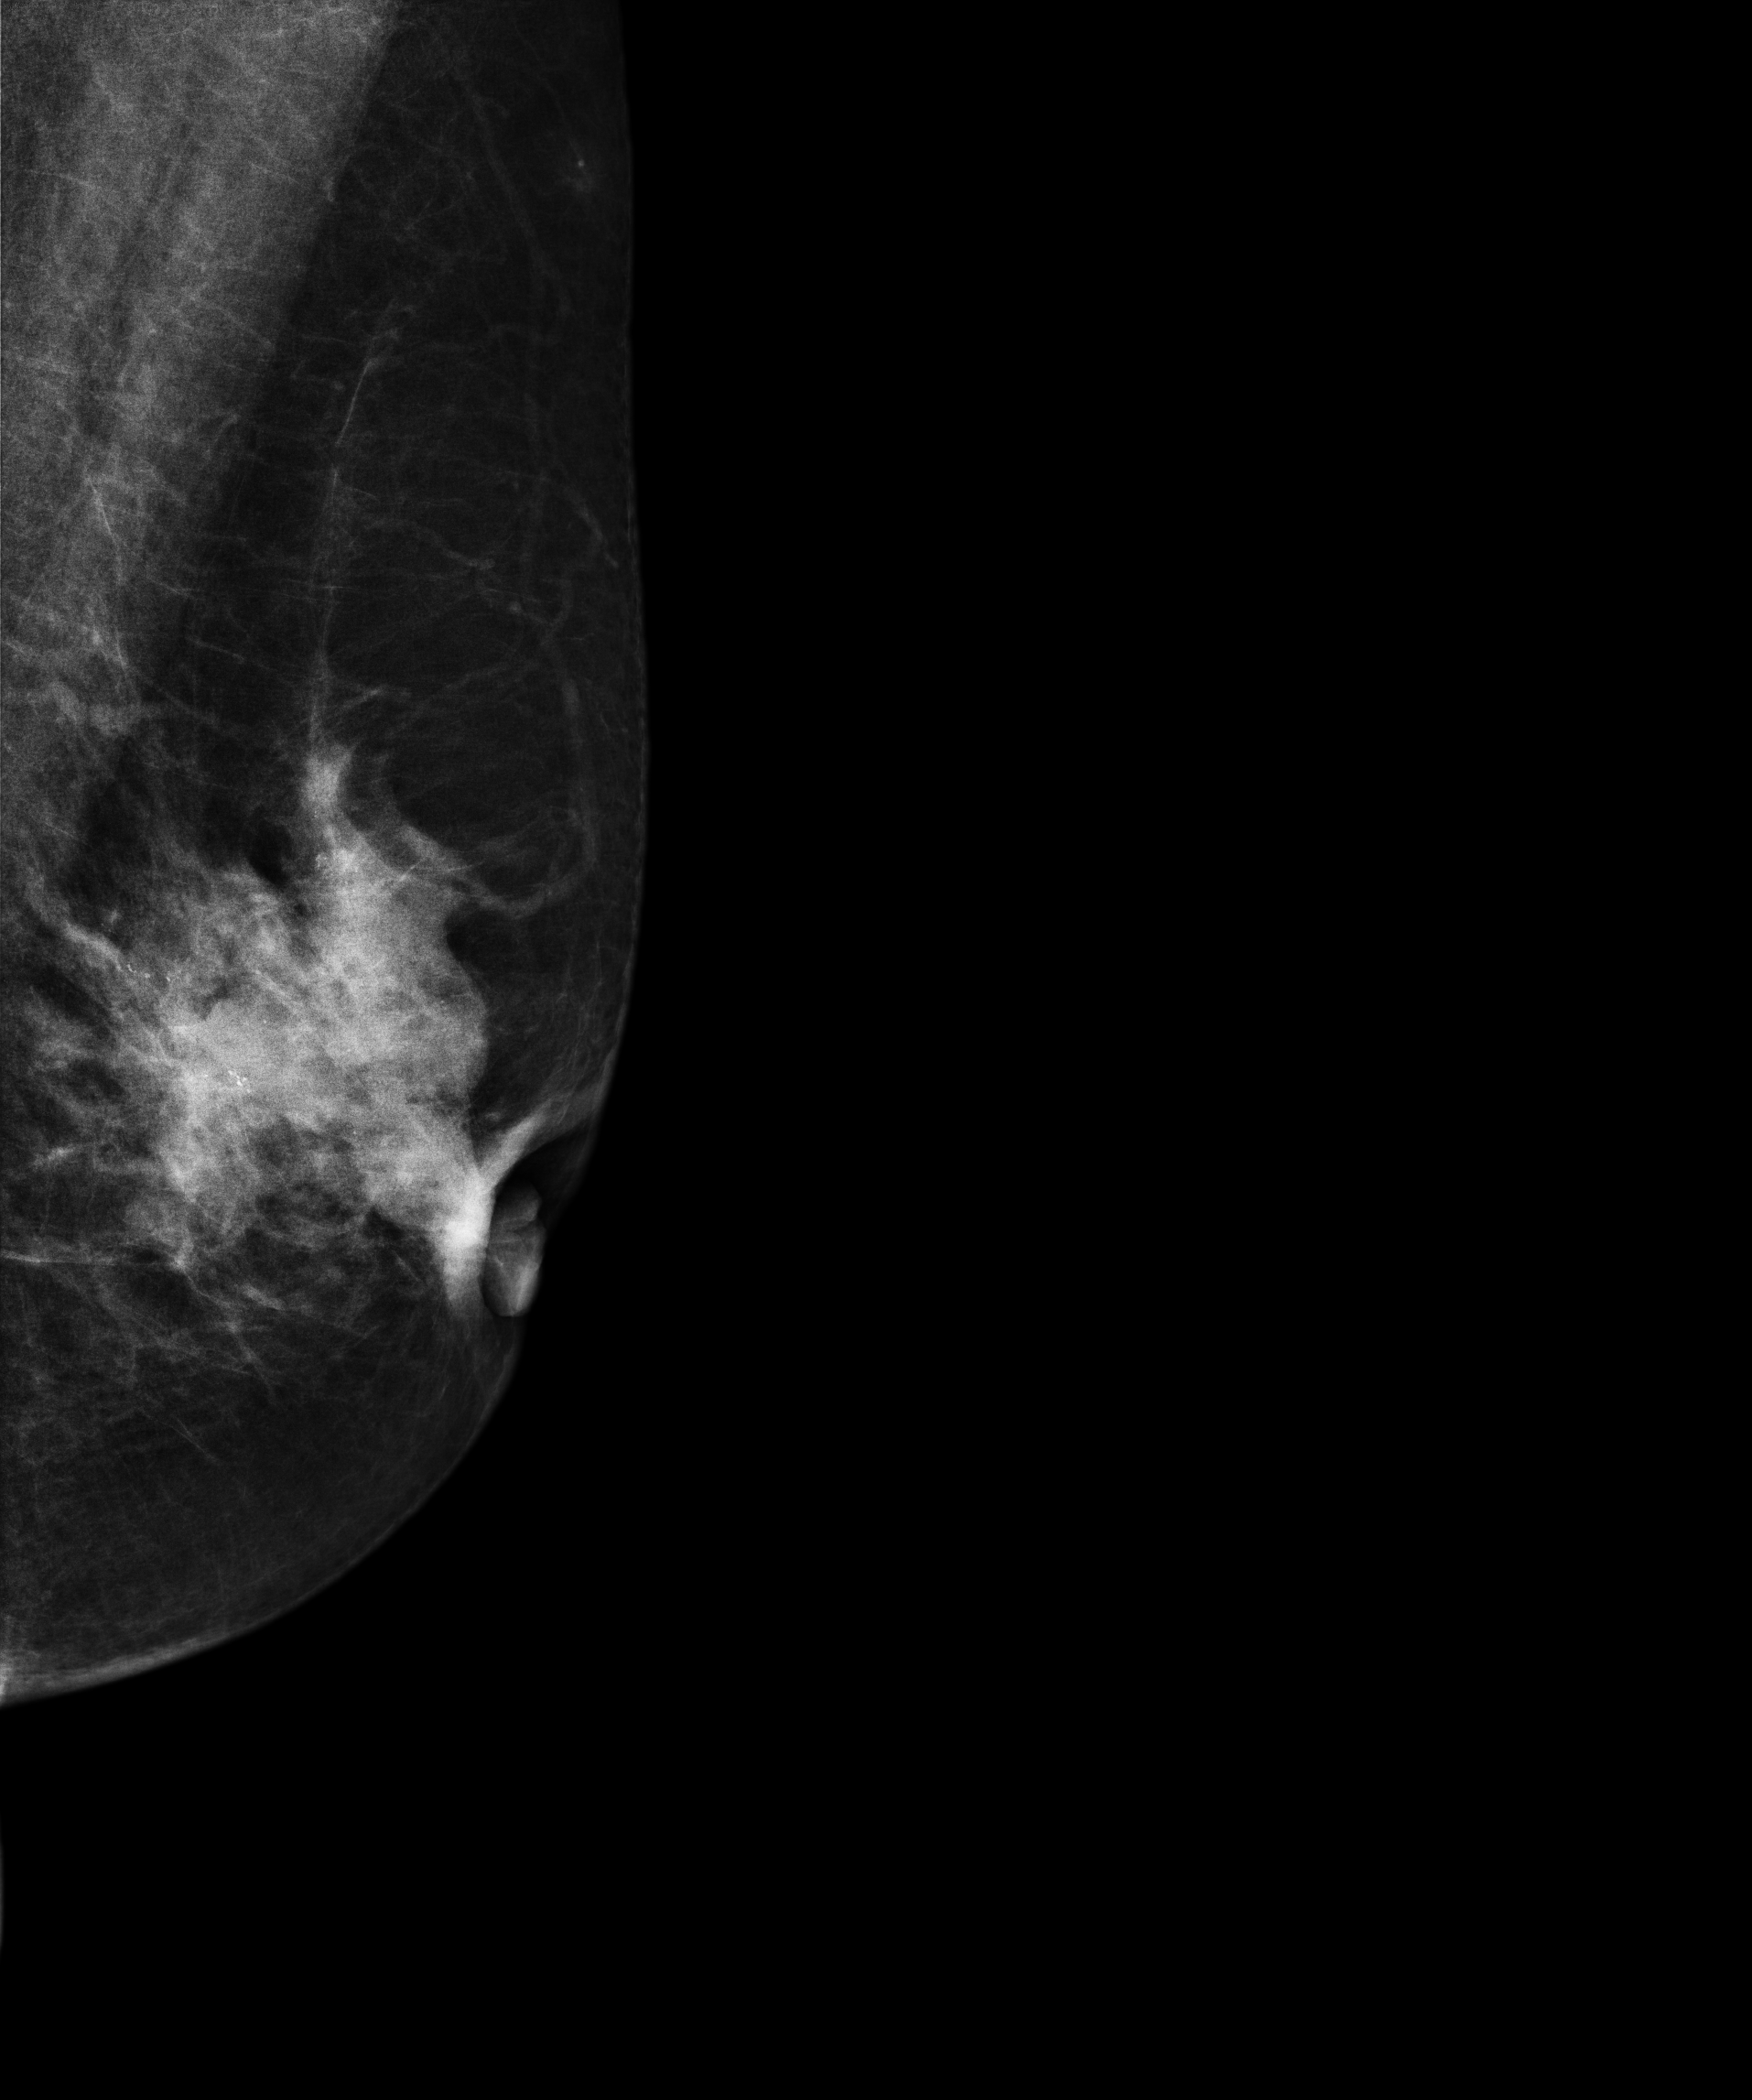
Digital mammography. Left breast, medio-lateral oblique projection. 57-year-old patient.
This breast has a mass and calcifications, biopsy-proven malignant. Molecular subtype: luminal B.